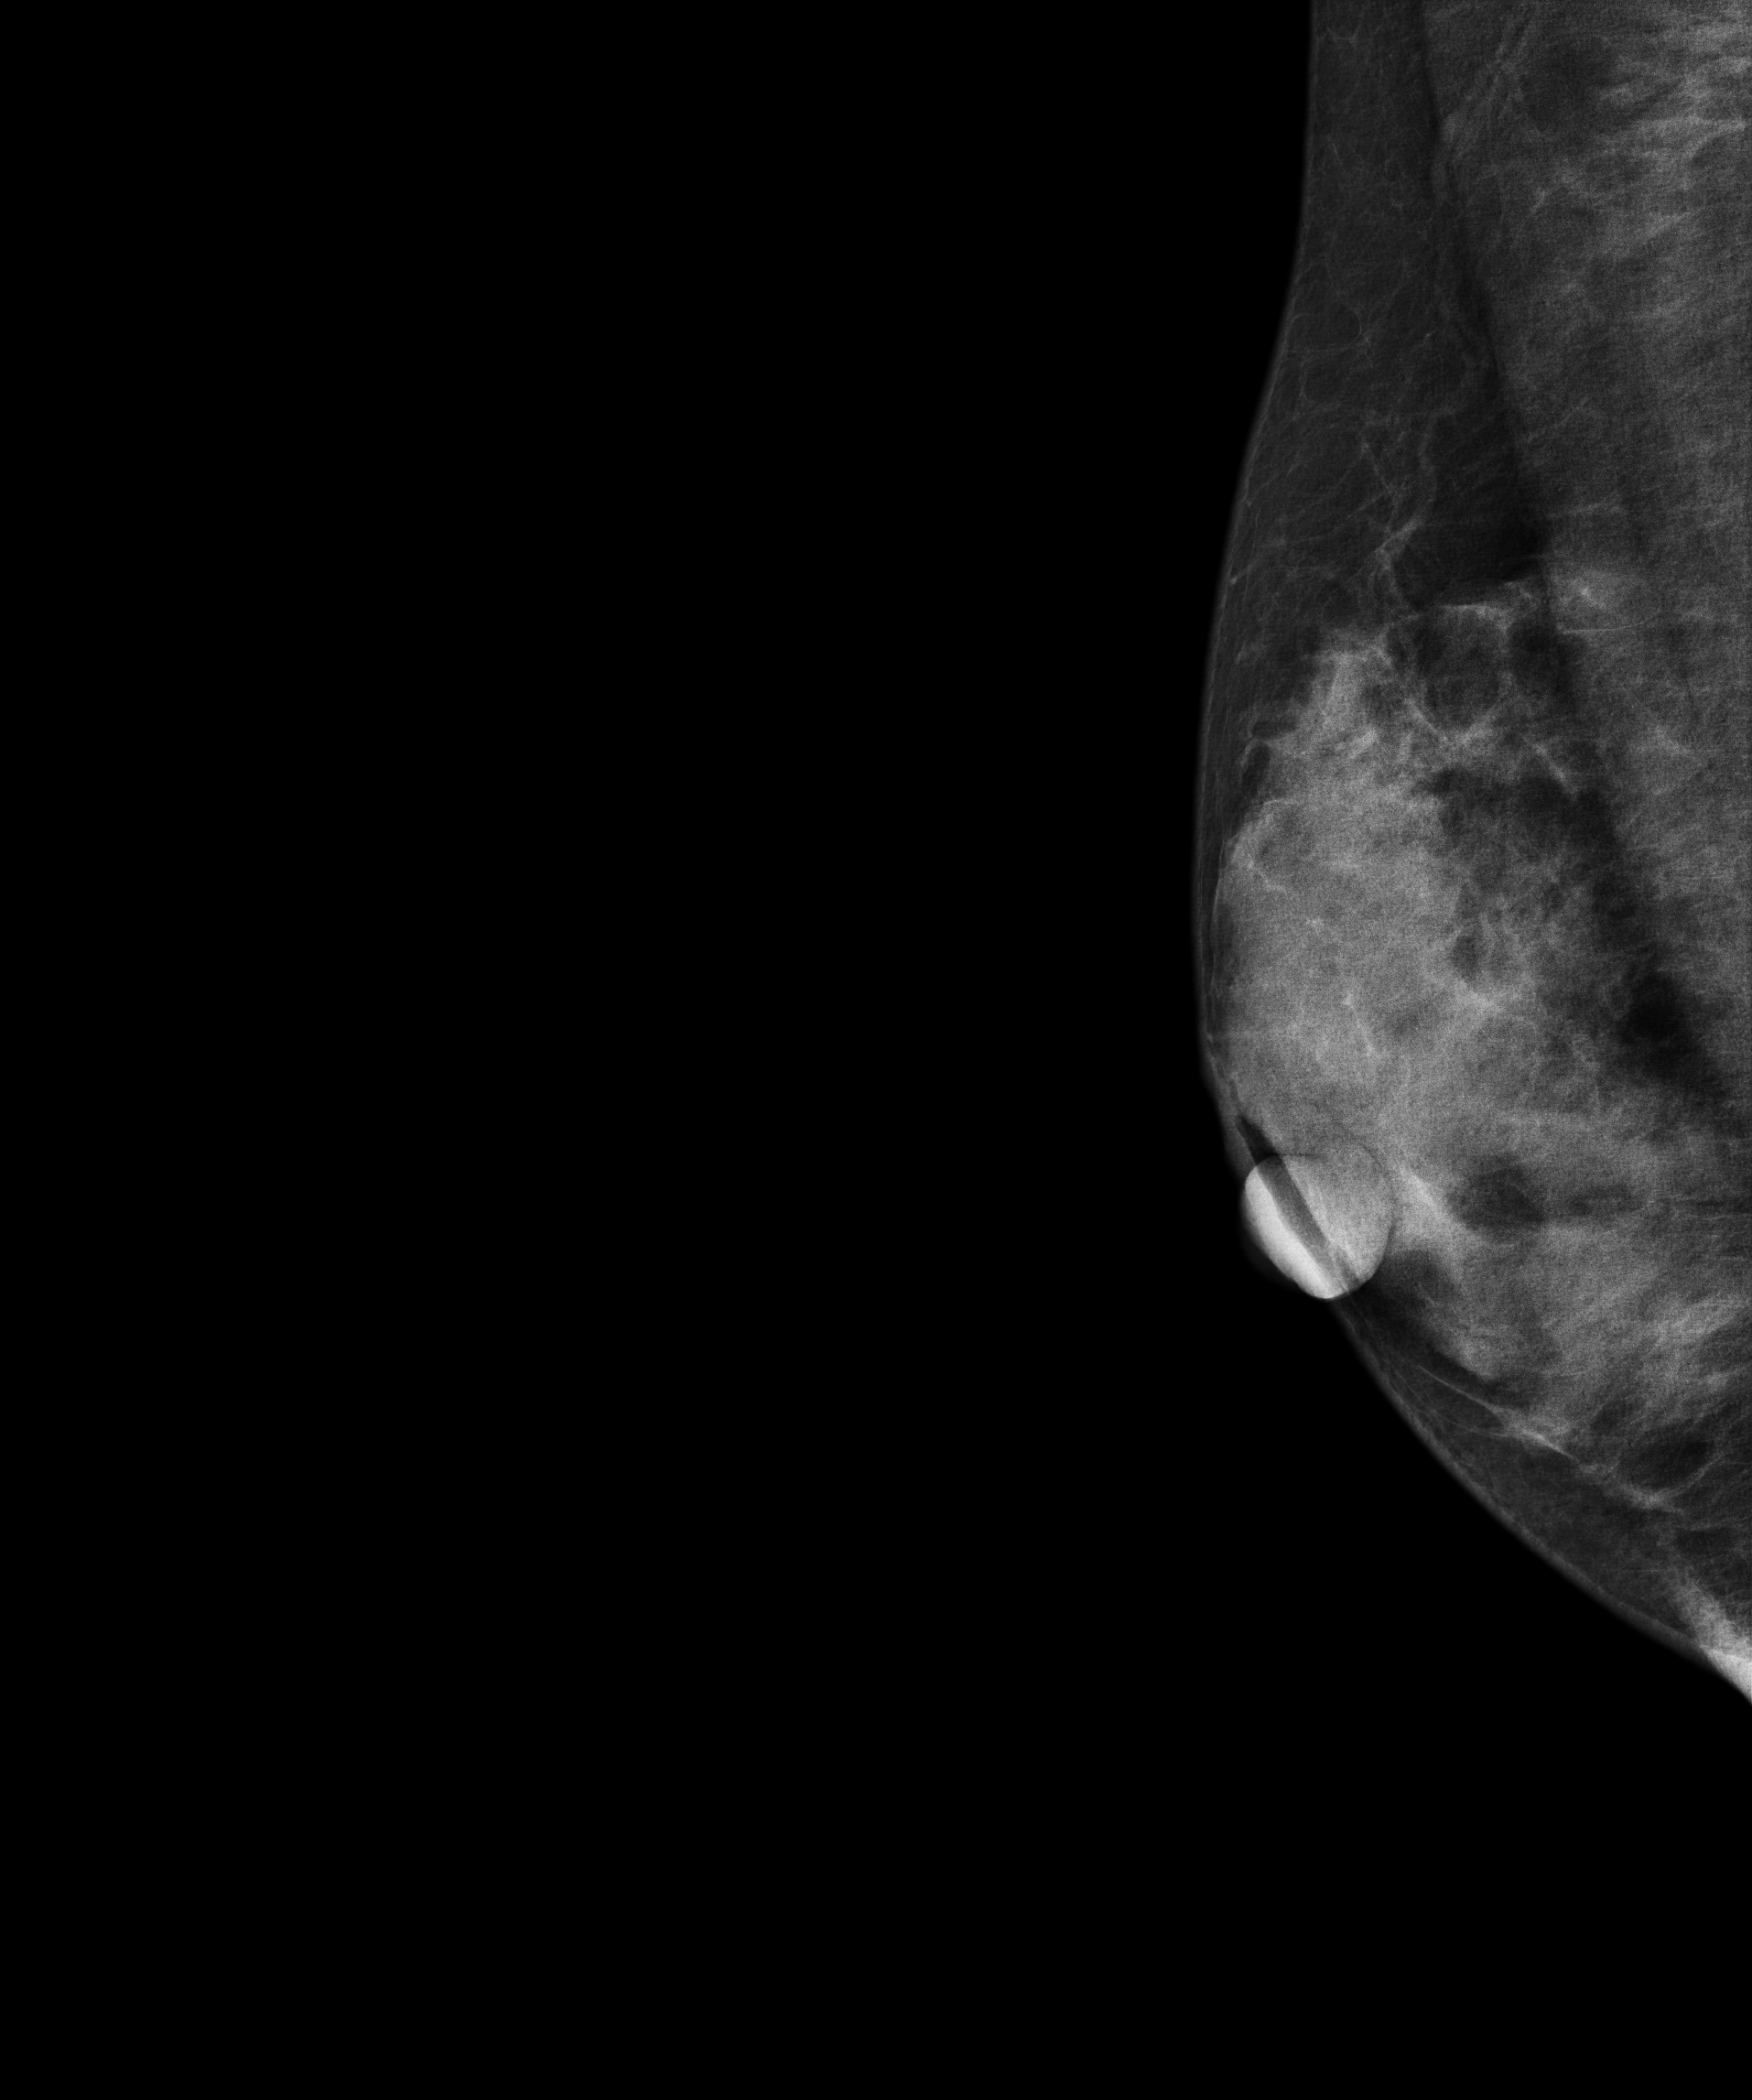
Mammogram, right breast, MLO view. 36 y/o patient.
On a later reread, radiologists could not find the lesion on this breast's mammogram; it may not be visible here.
This breast has a mass, histologically confirmed benign.